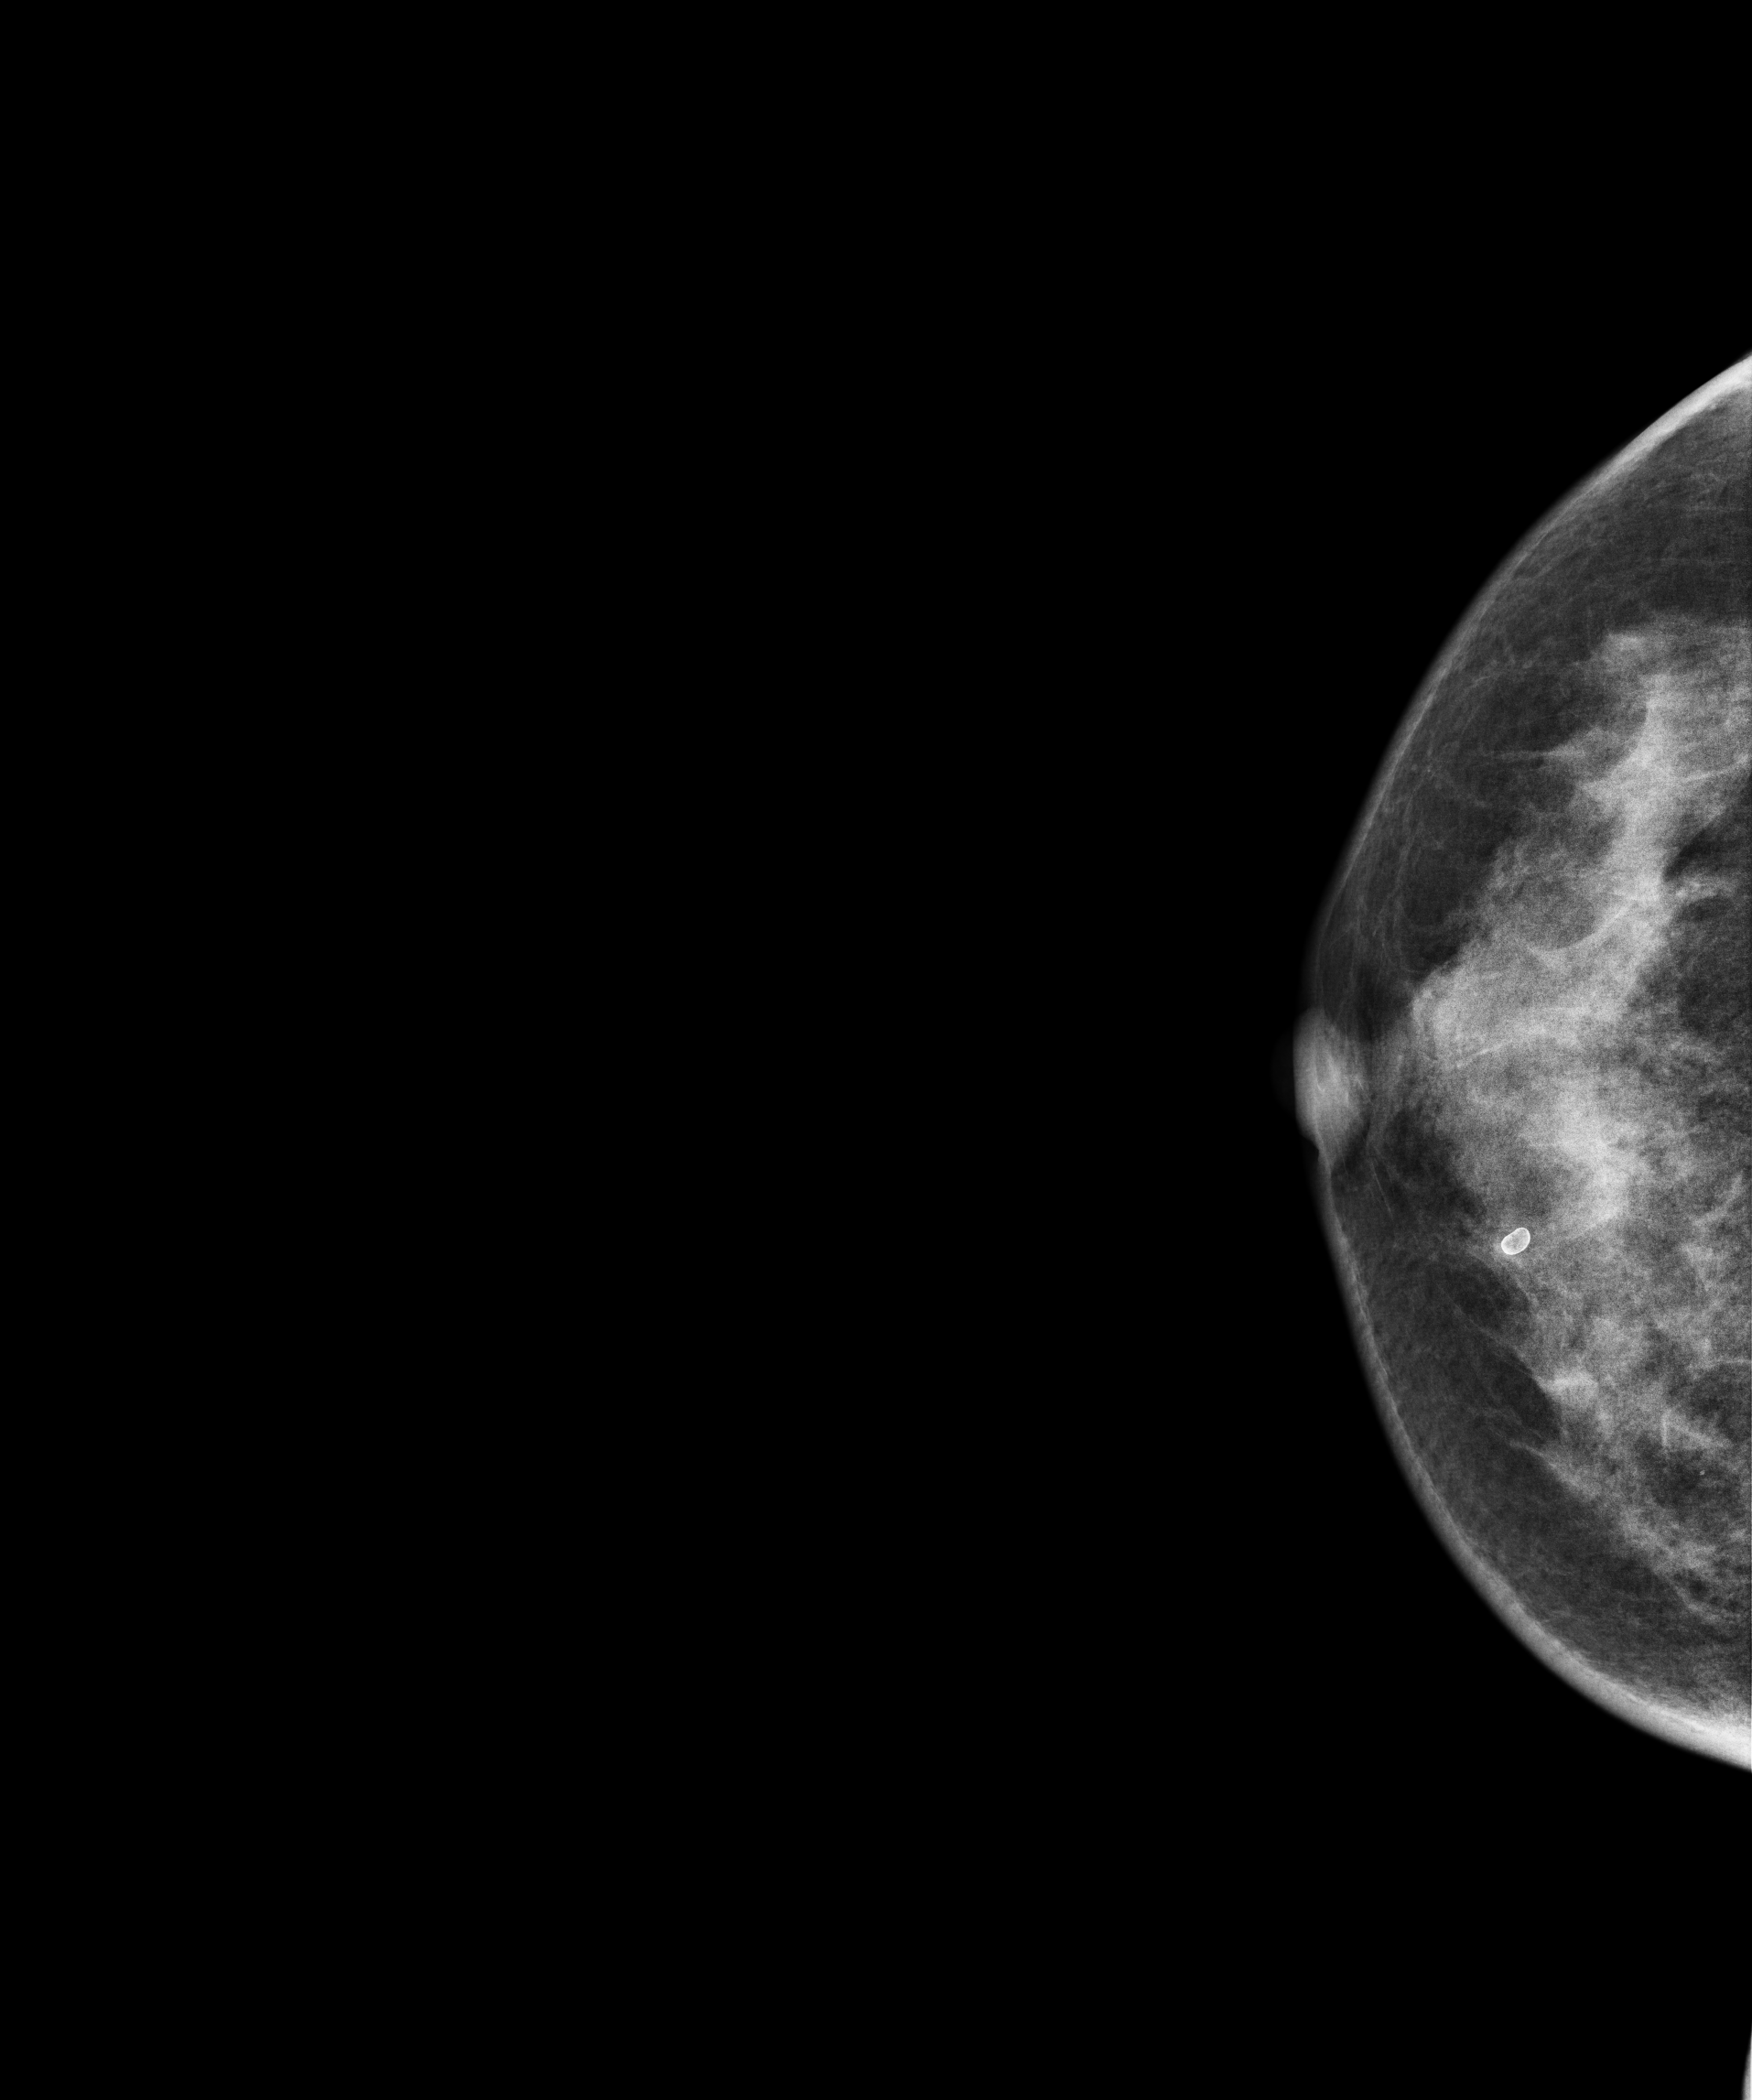
Mammogram, right breast, cranio-caudal view. 46 y/o patient.
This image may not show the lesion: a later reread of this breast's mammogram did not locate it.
This breast has a mass, biopsy-proven benign.